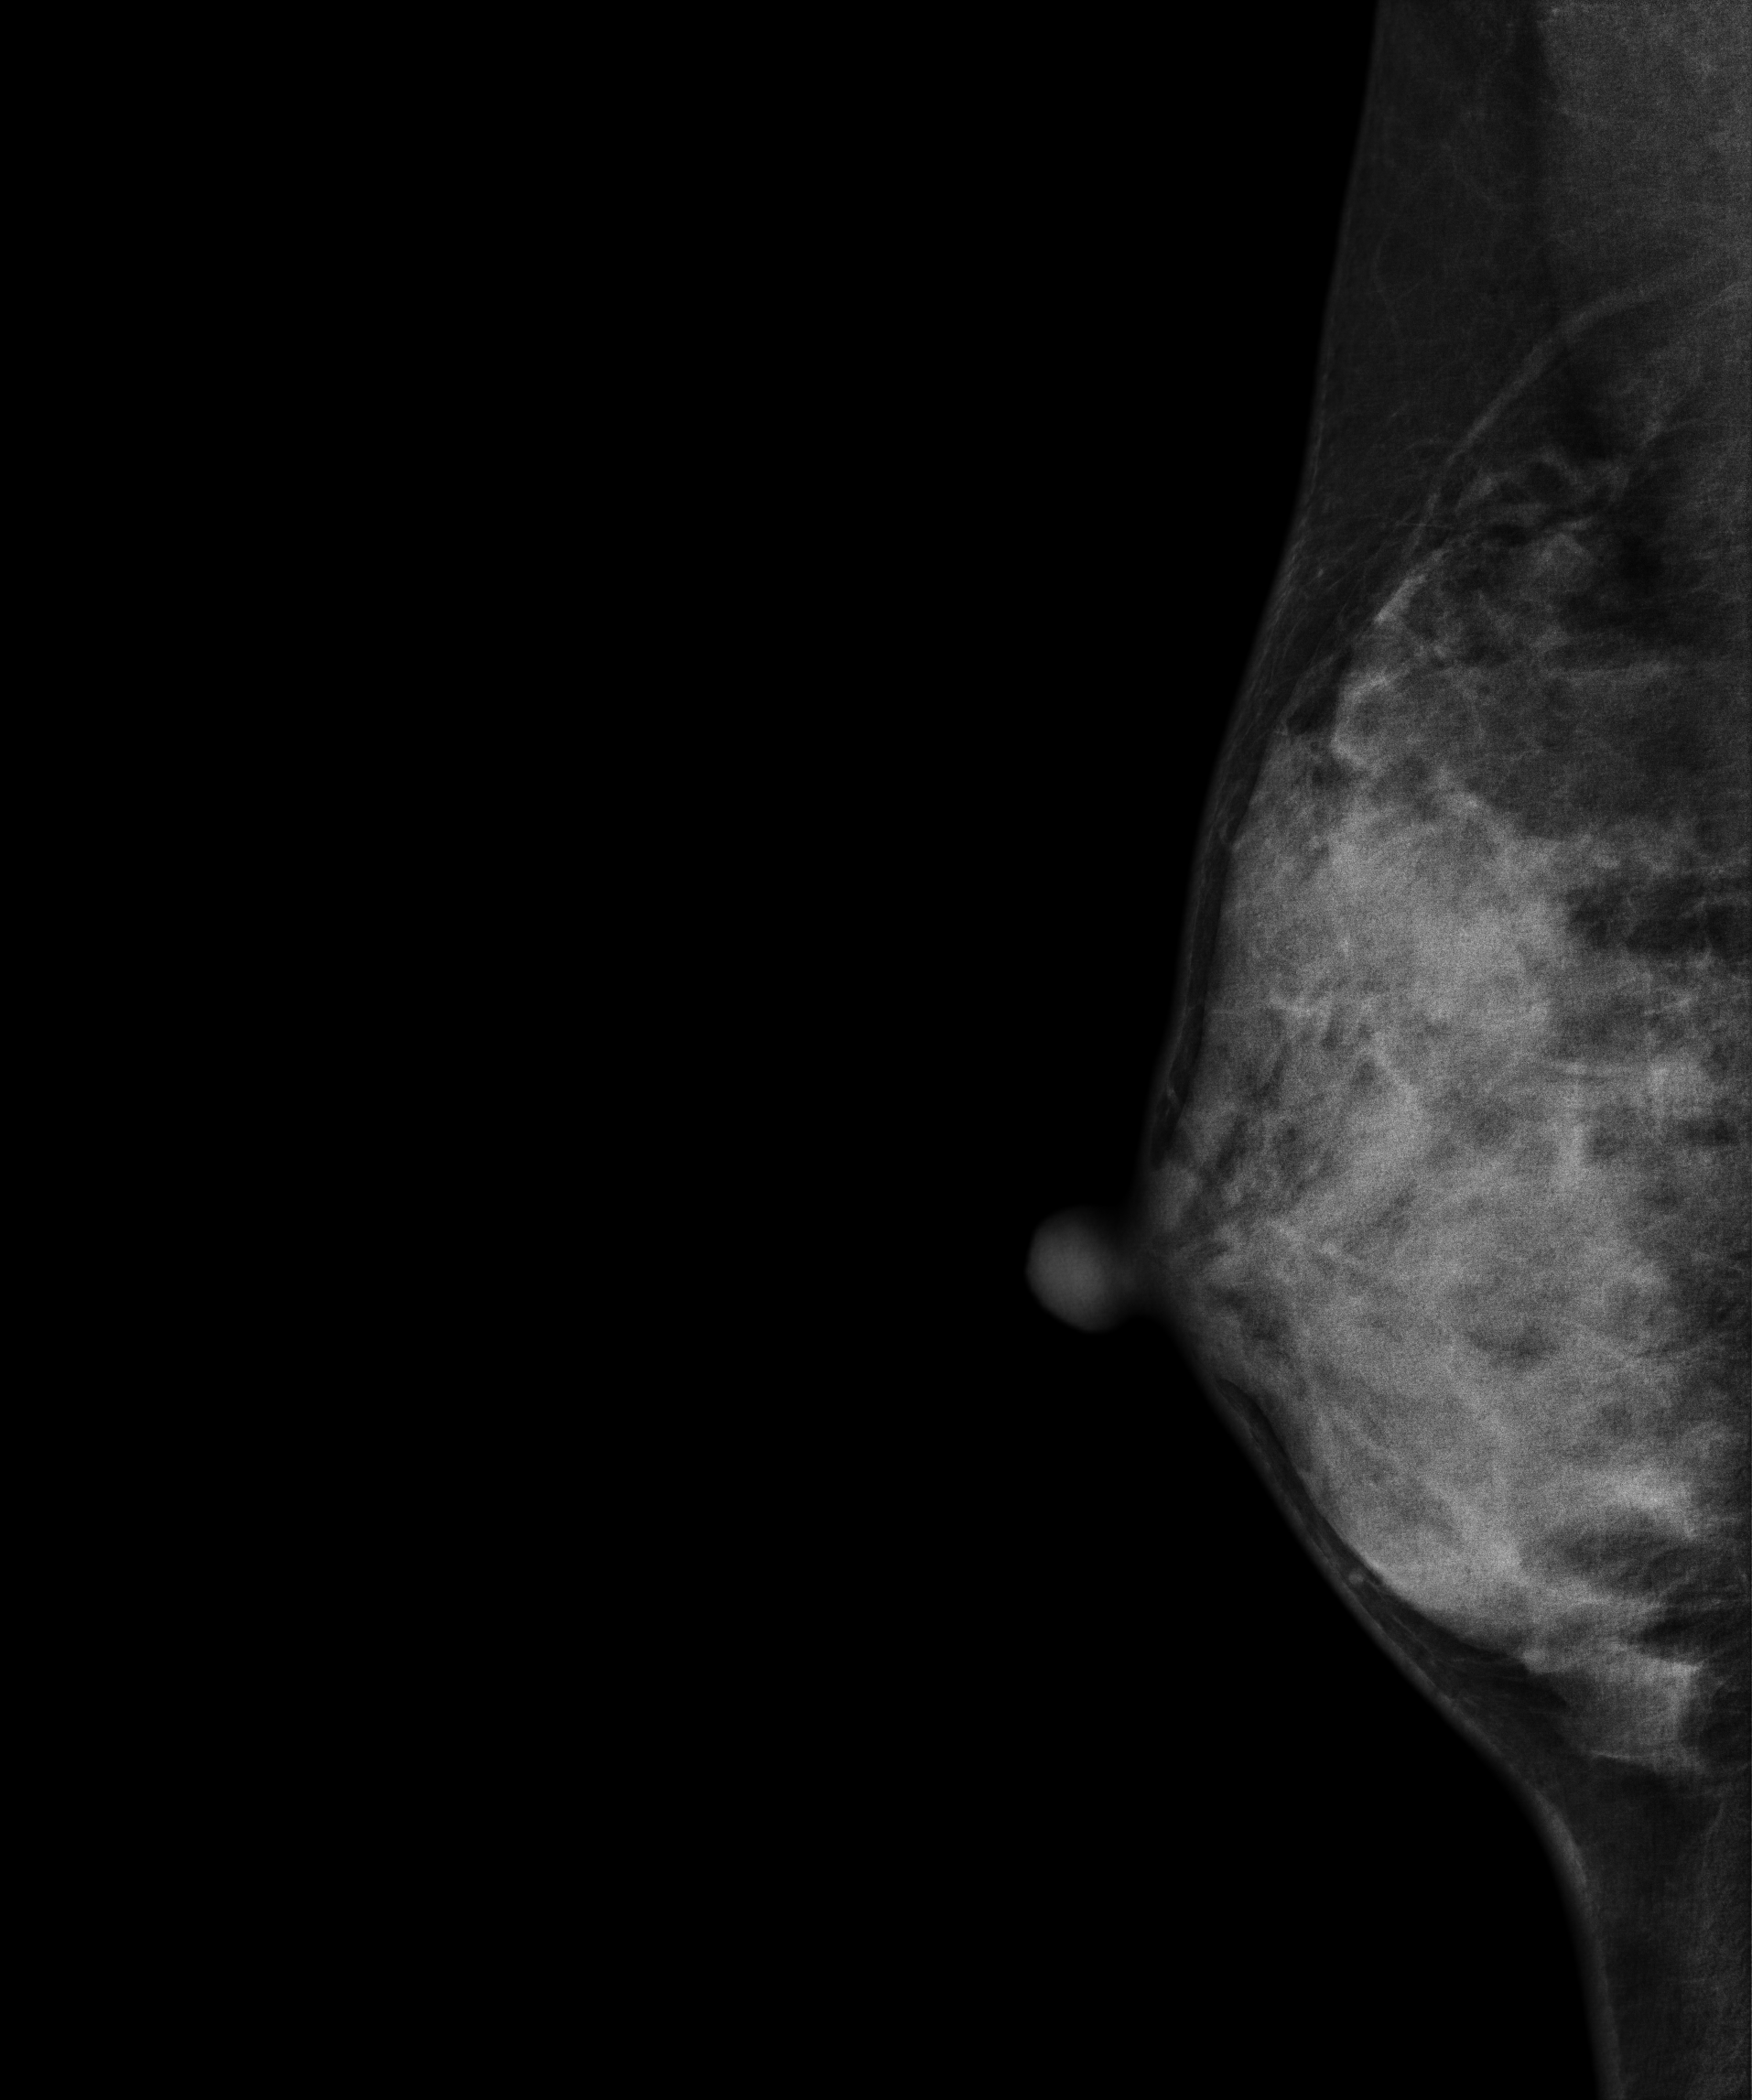
MLO mammogram of the right breast. Patient age 44.
Contralateral breast — no documented abnormality on this side.